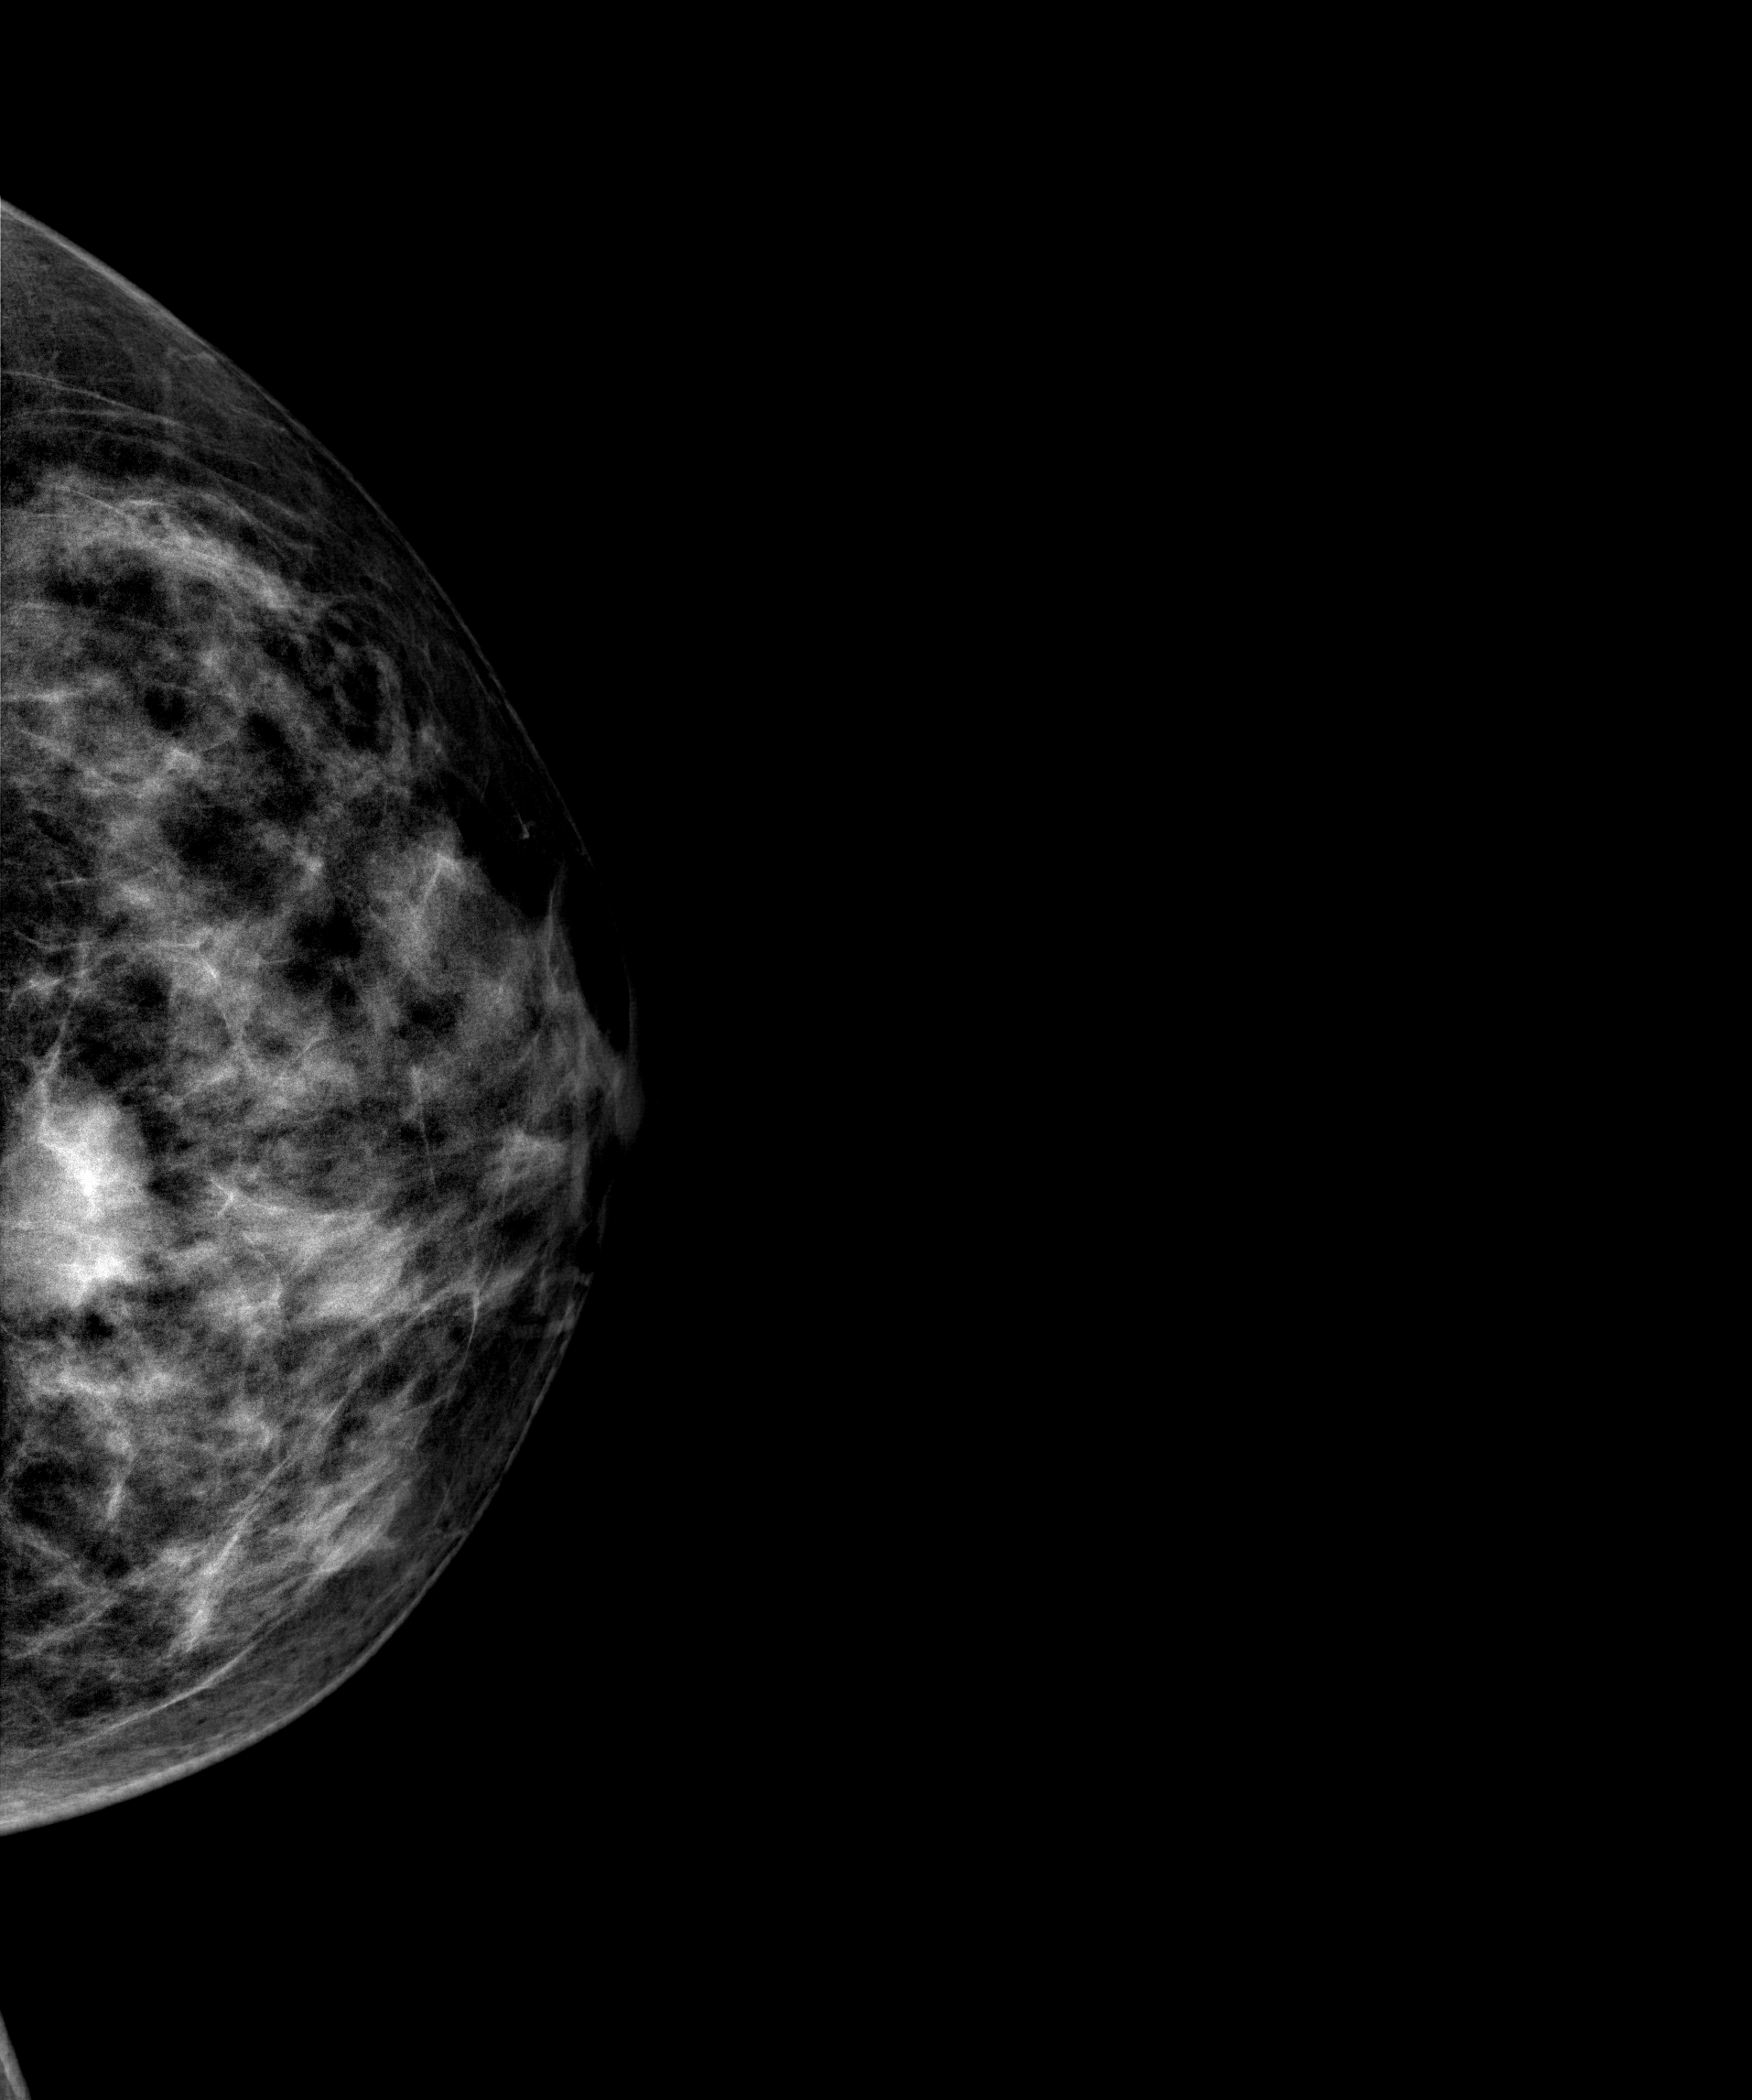
Digital mammography. Left breast, CC projection. 41 y/o patient.
This breast has a mass, histologically confirmed malignant.